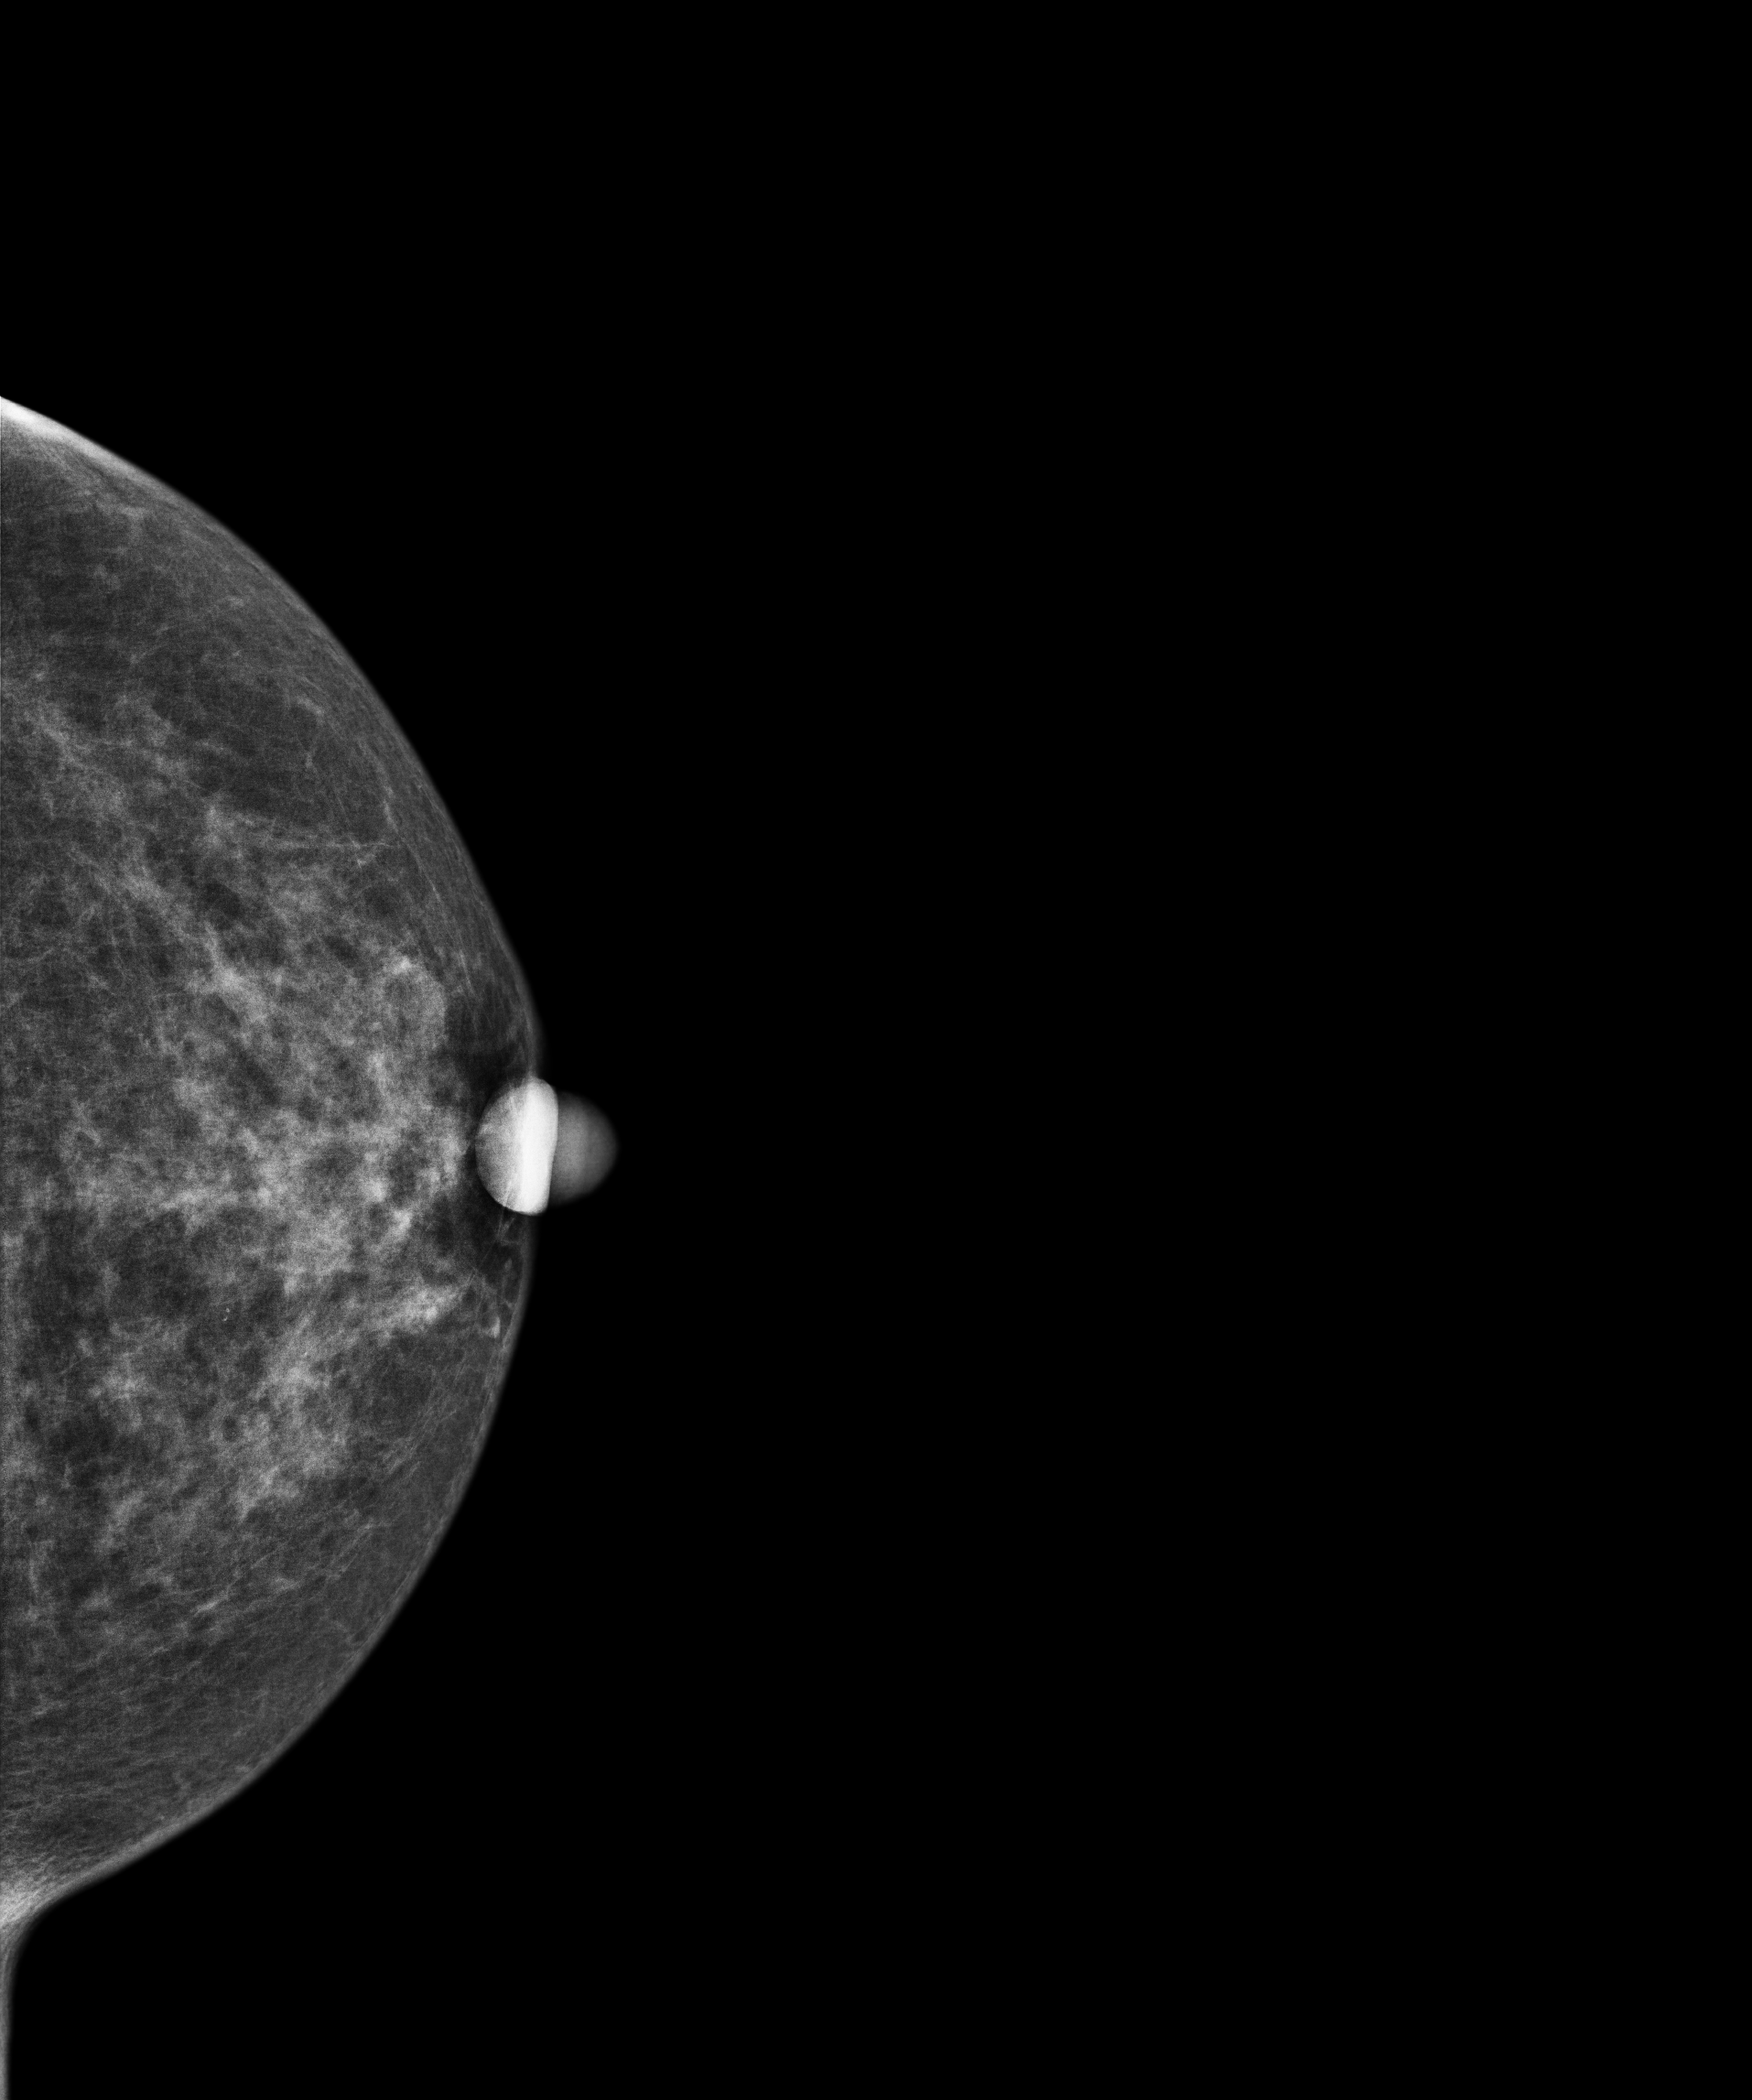
Mammogram, left breast, CC view. Patient age 60.
Contralateral breast — no documented abnormality on this side.